Mammogram — left medio-lateral oblique. Patient age 42.
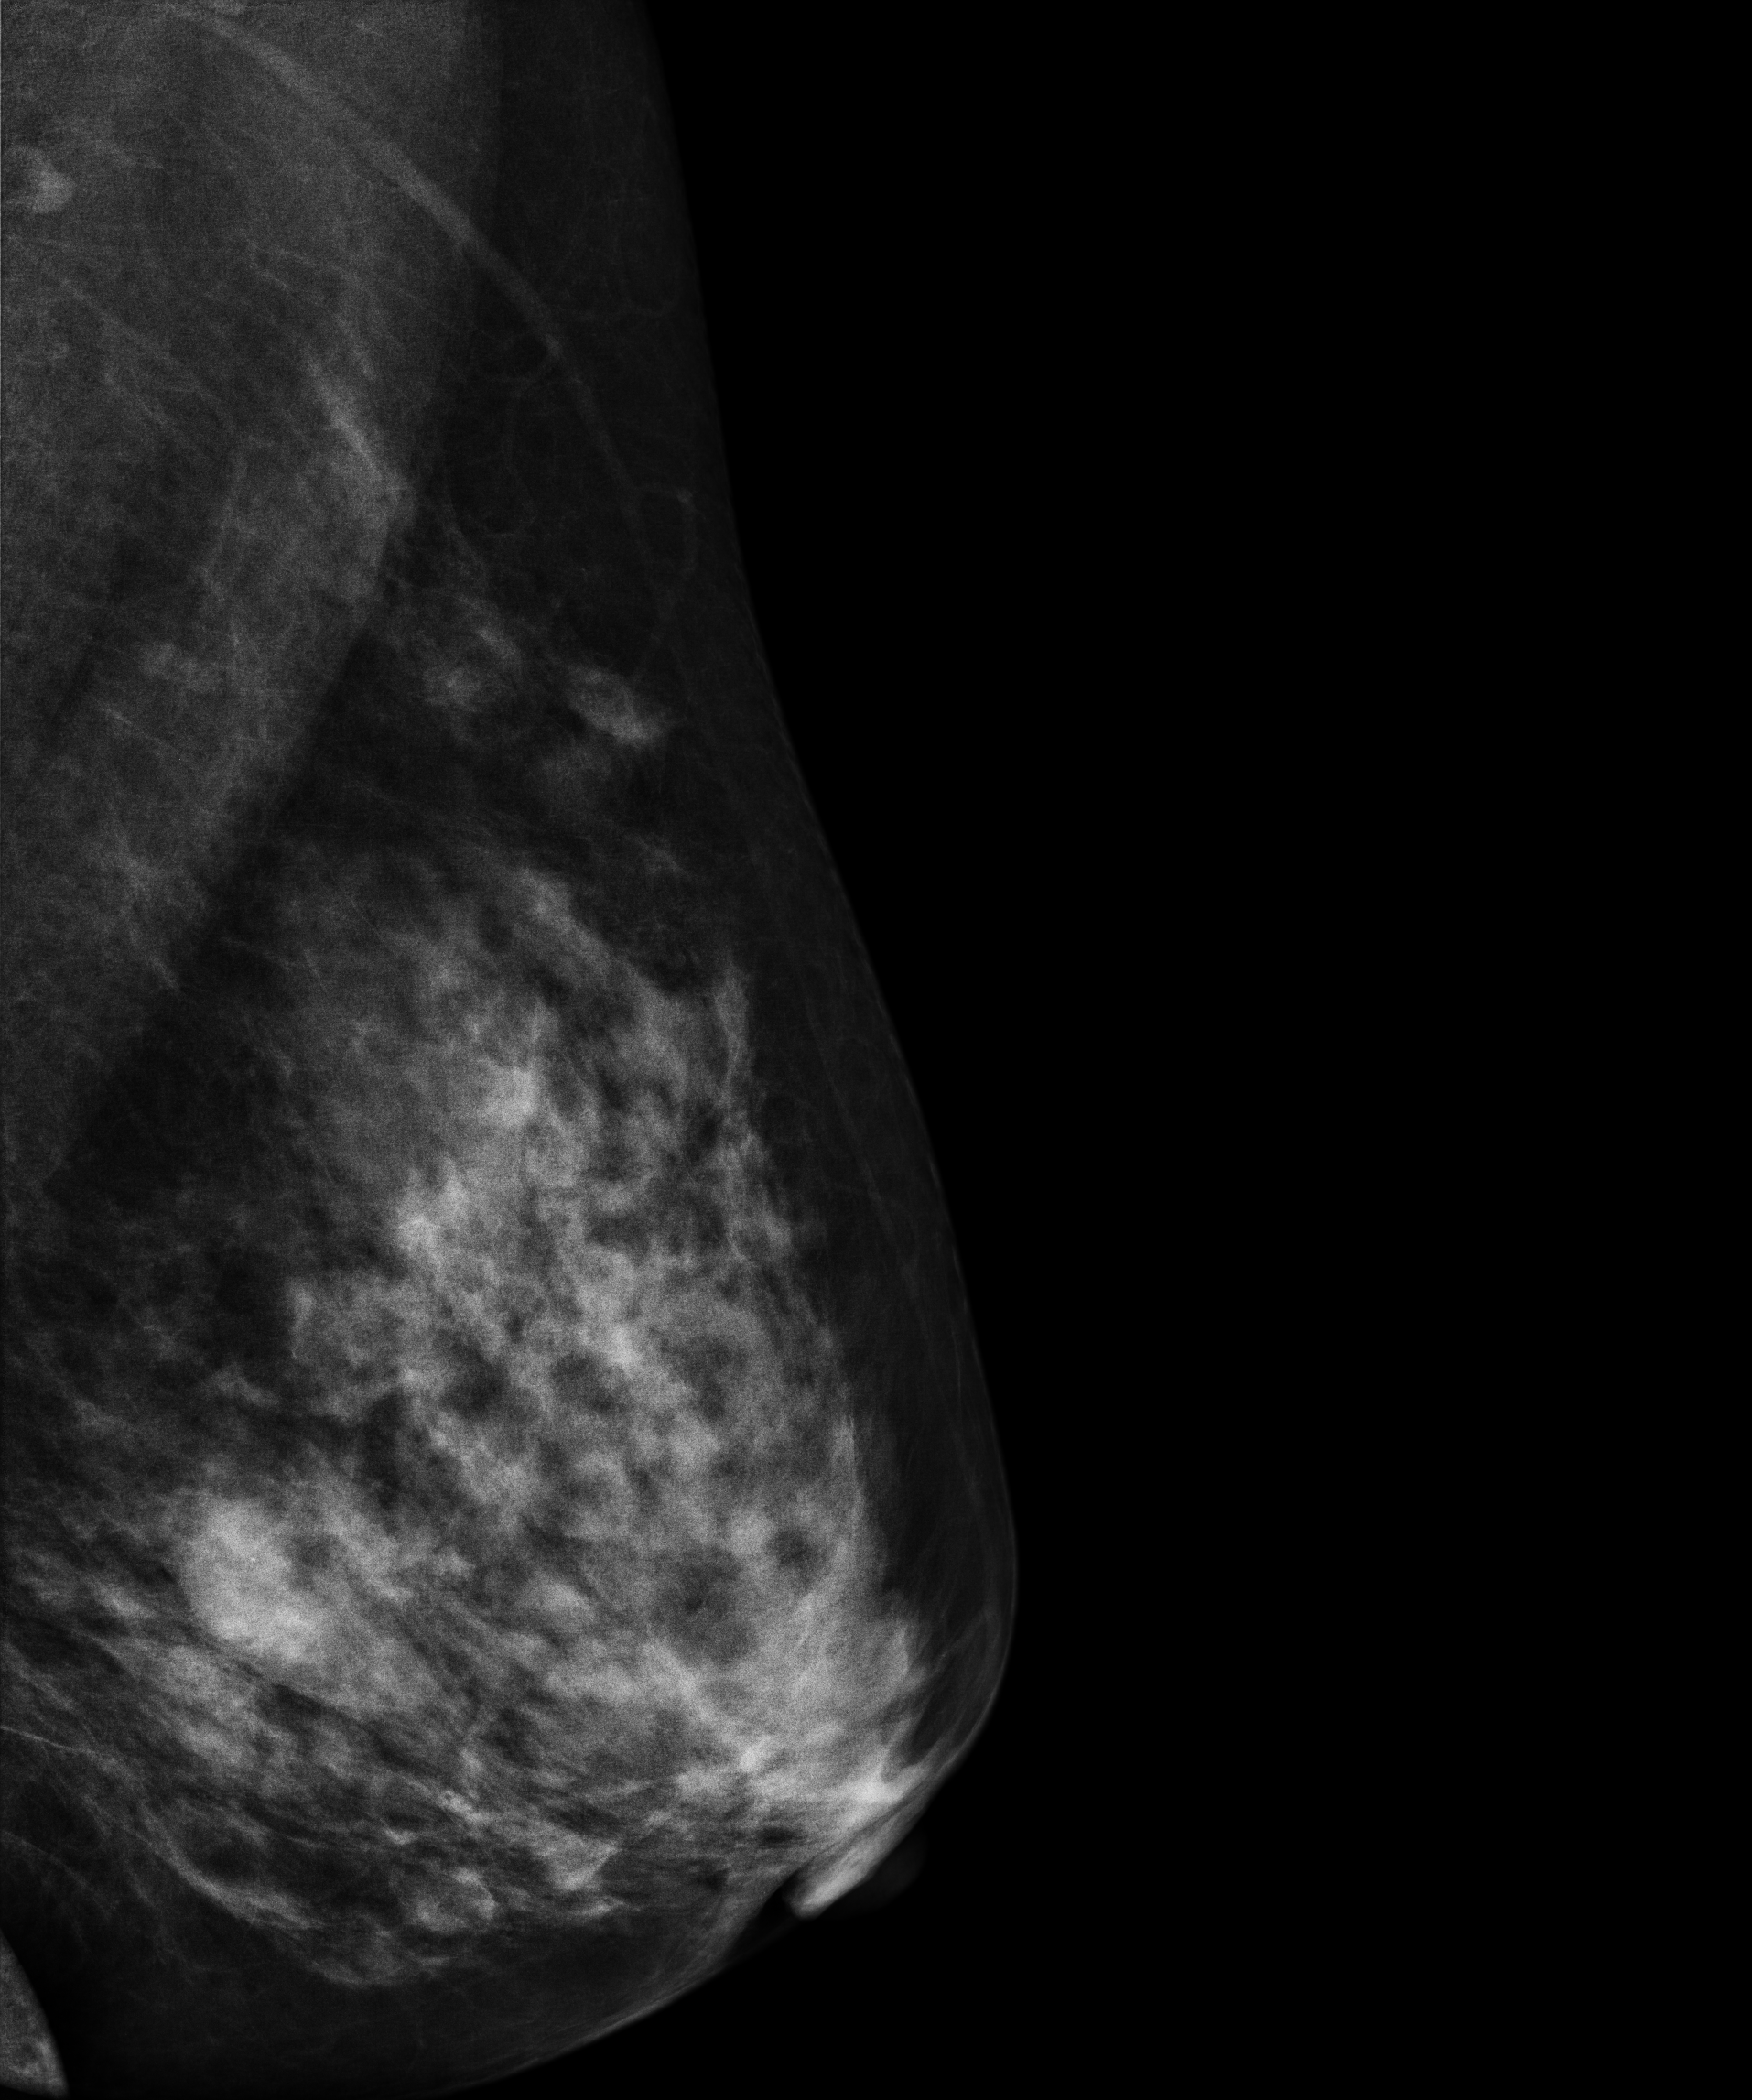
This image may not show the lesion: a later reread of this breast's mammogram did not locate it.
This breast has a mass, biopsy-proven benign.